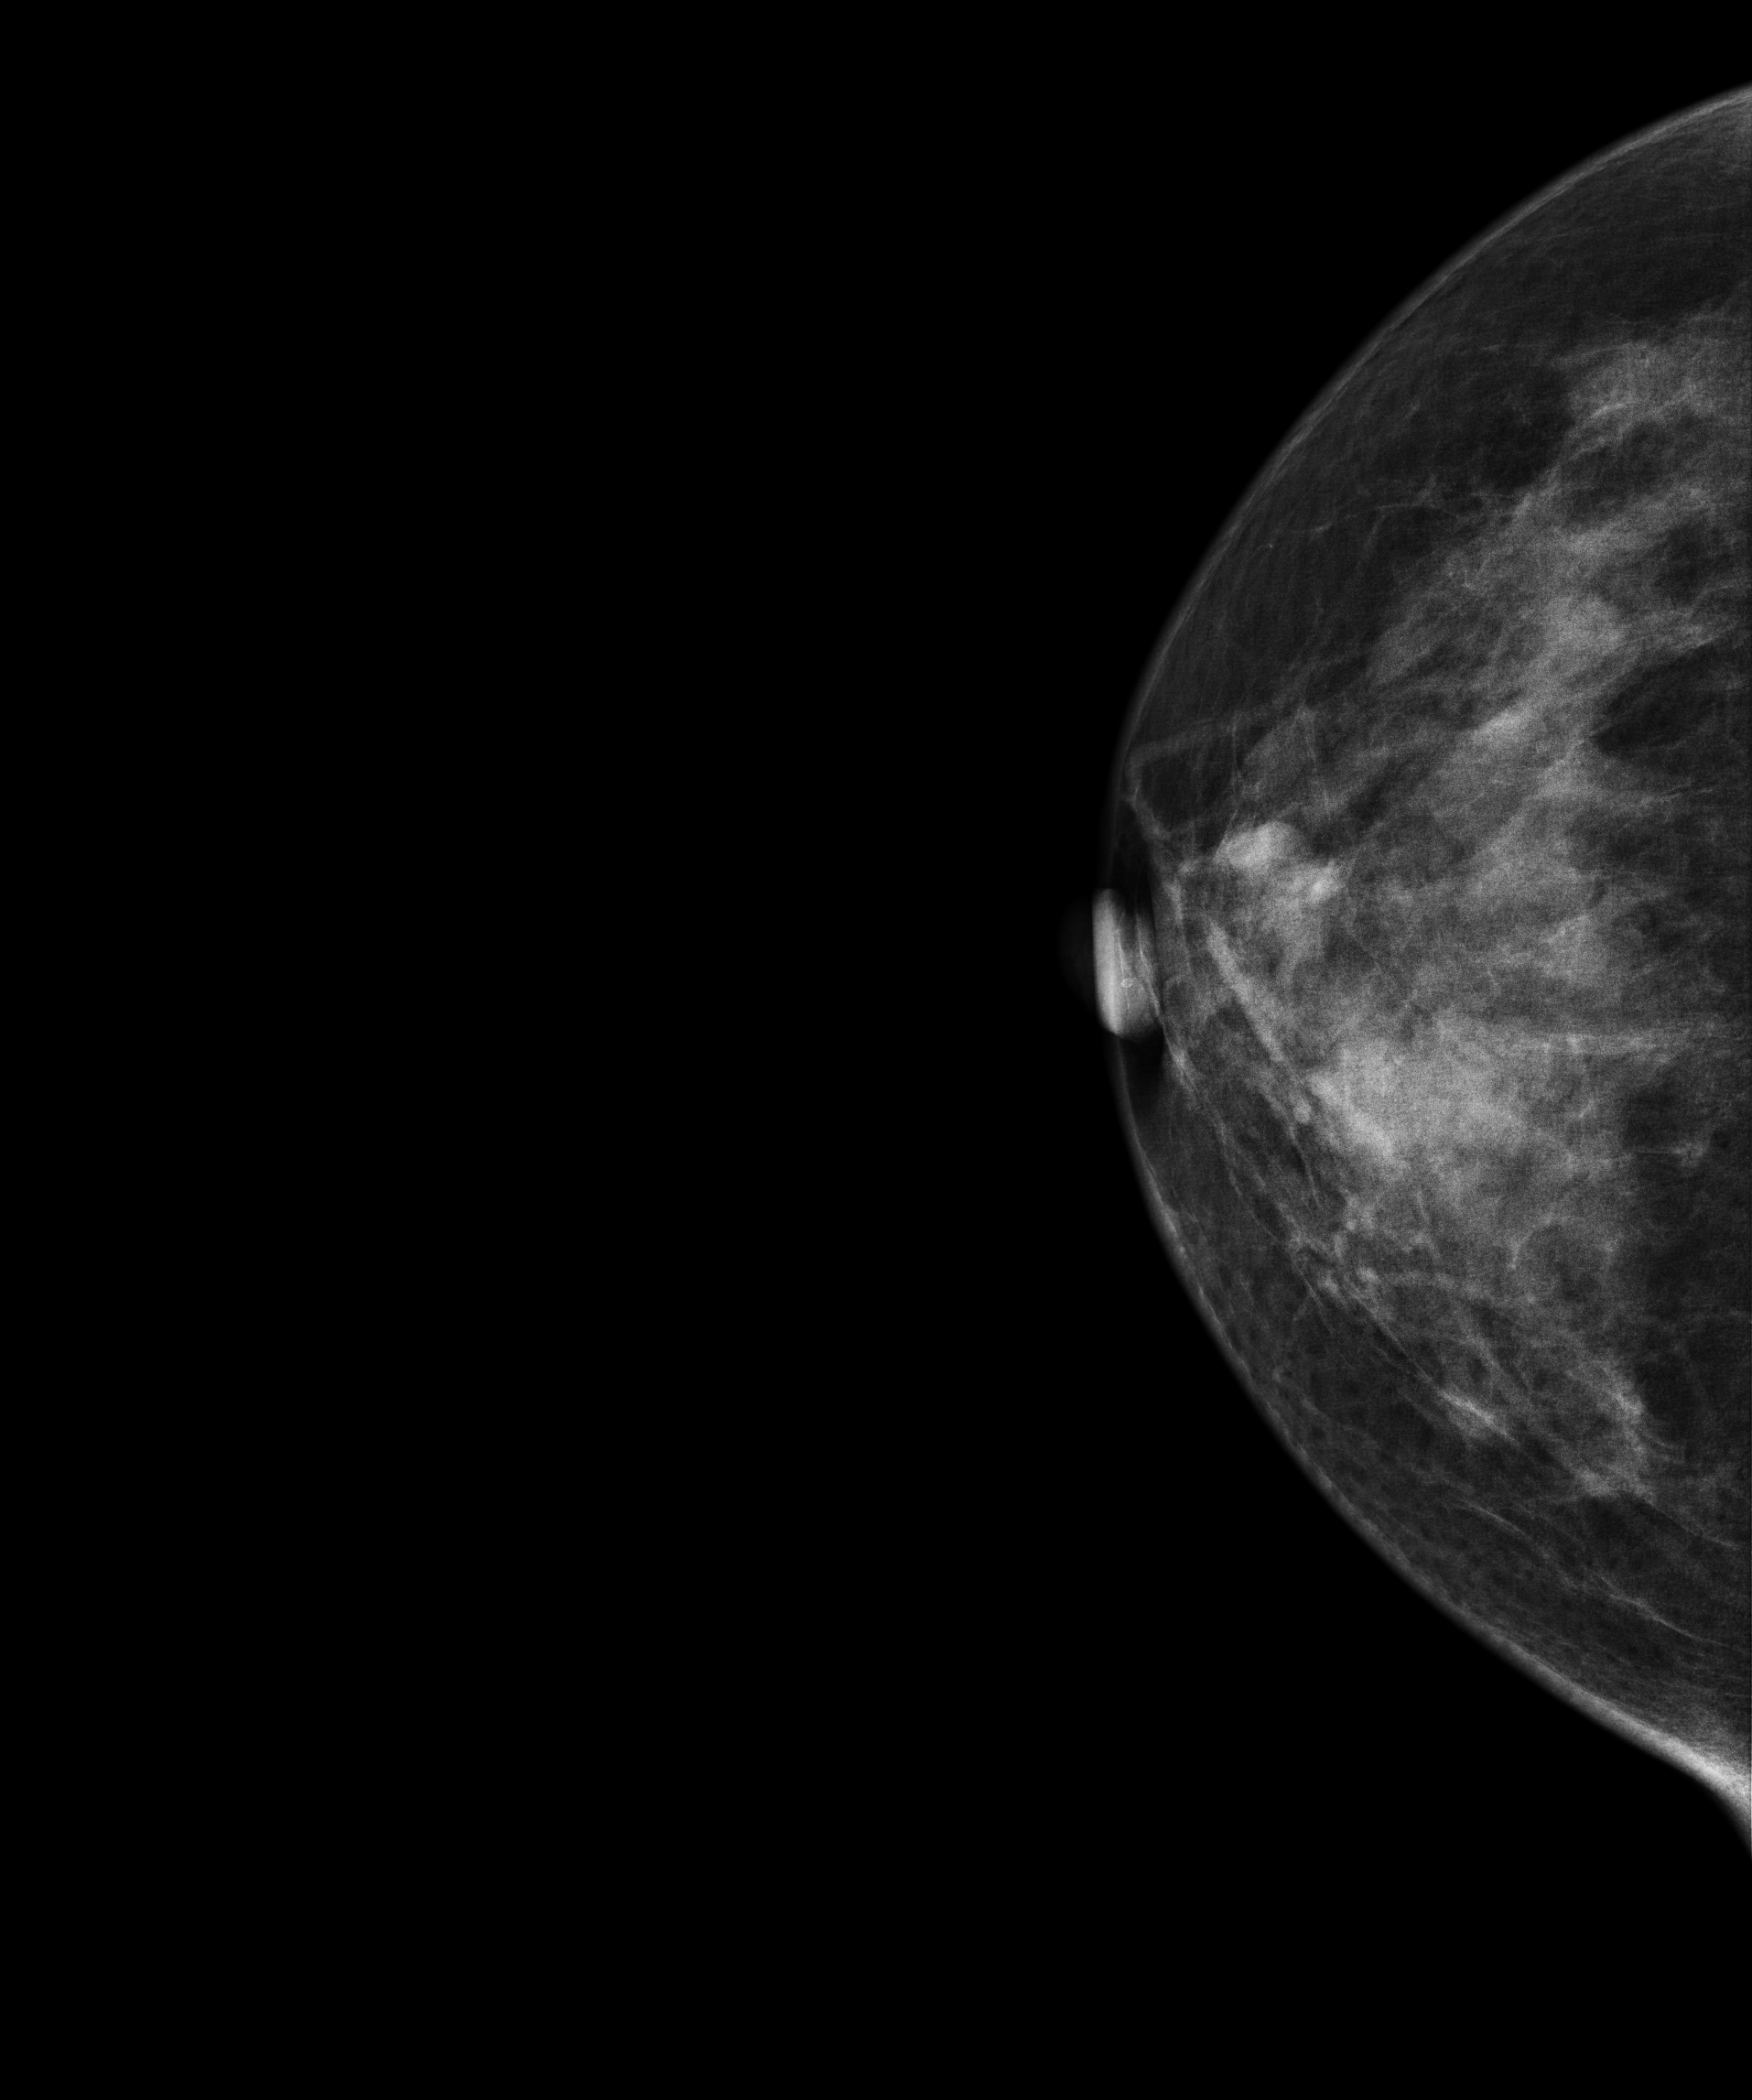
Right-breast mammogram, cranio-caudal. Patient age 39.
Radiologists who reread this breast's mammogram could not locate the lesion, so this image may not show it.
This breast has a mass, biopsy-proven benign.